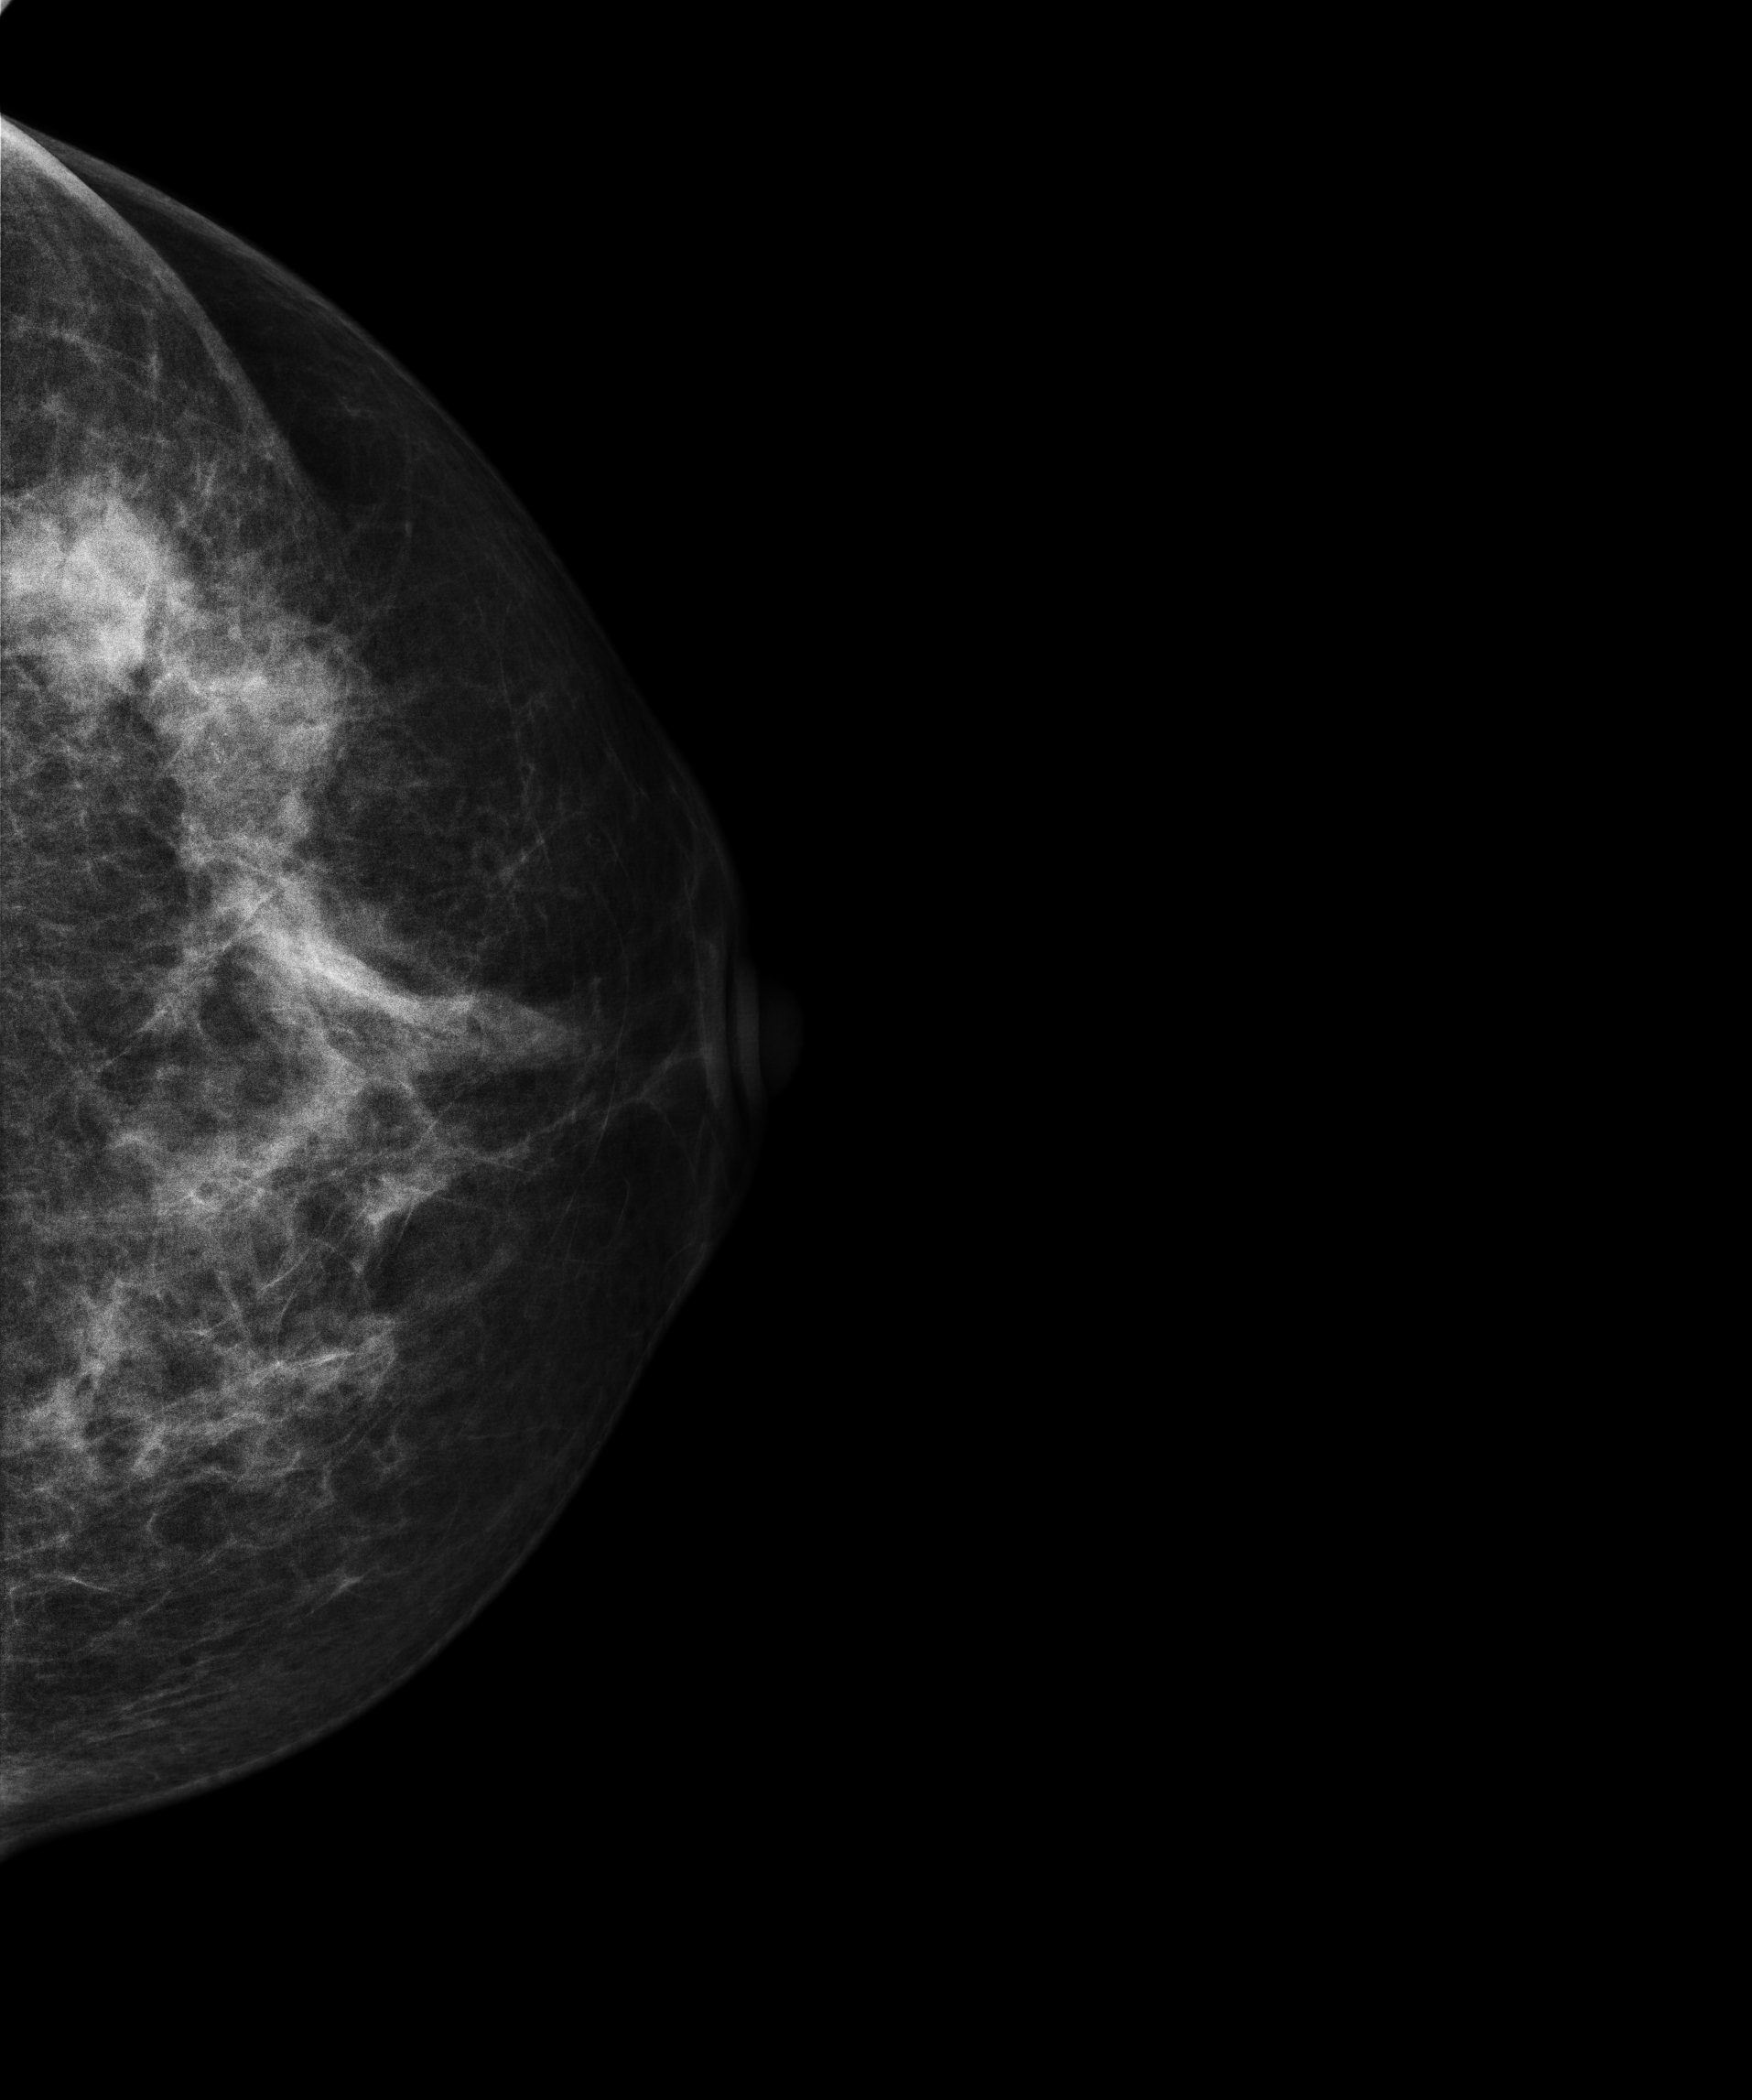
Mammogram — left CC. Patient age 53.
This breast has a mass, biopsy-confirmed malignant.